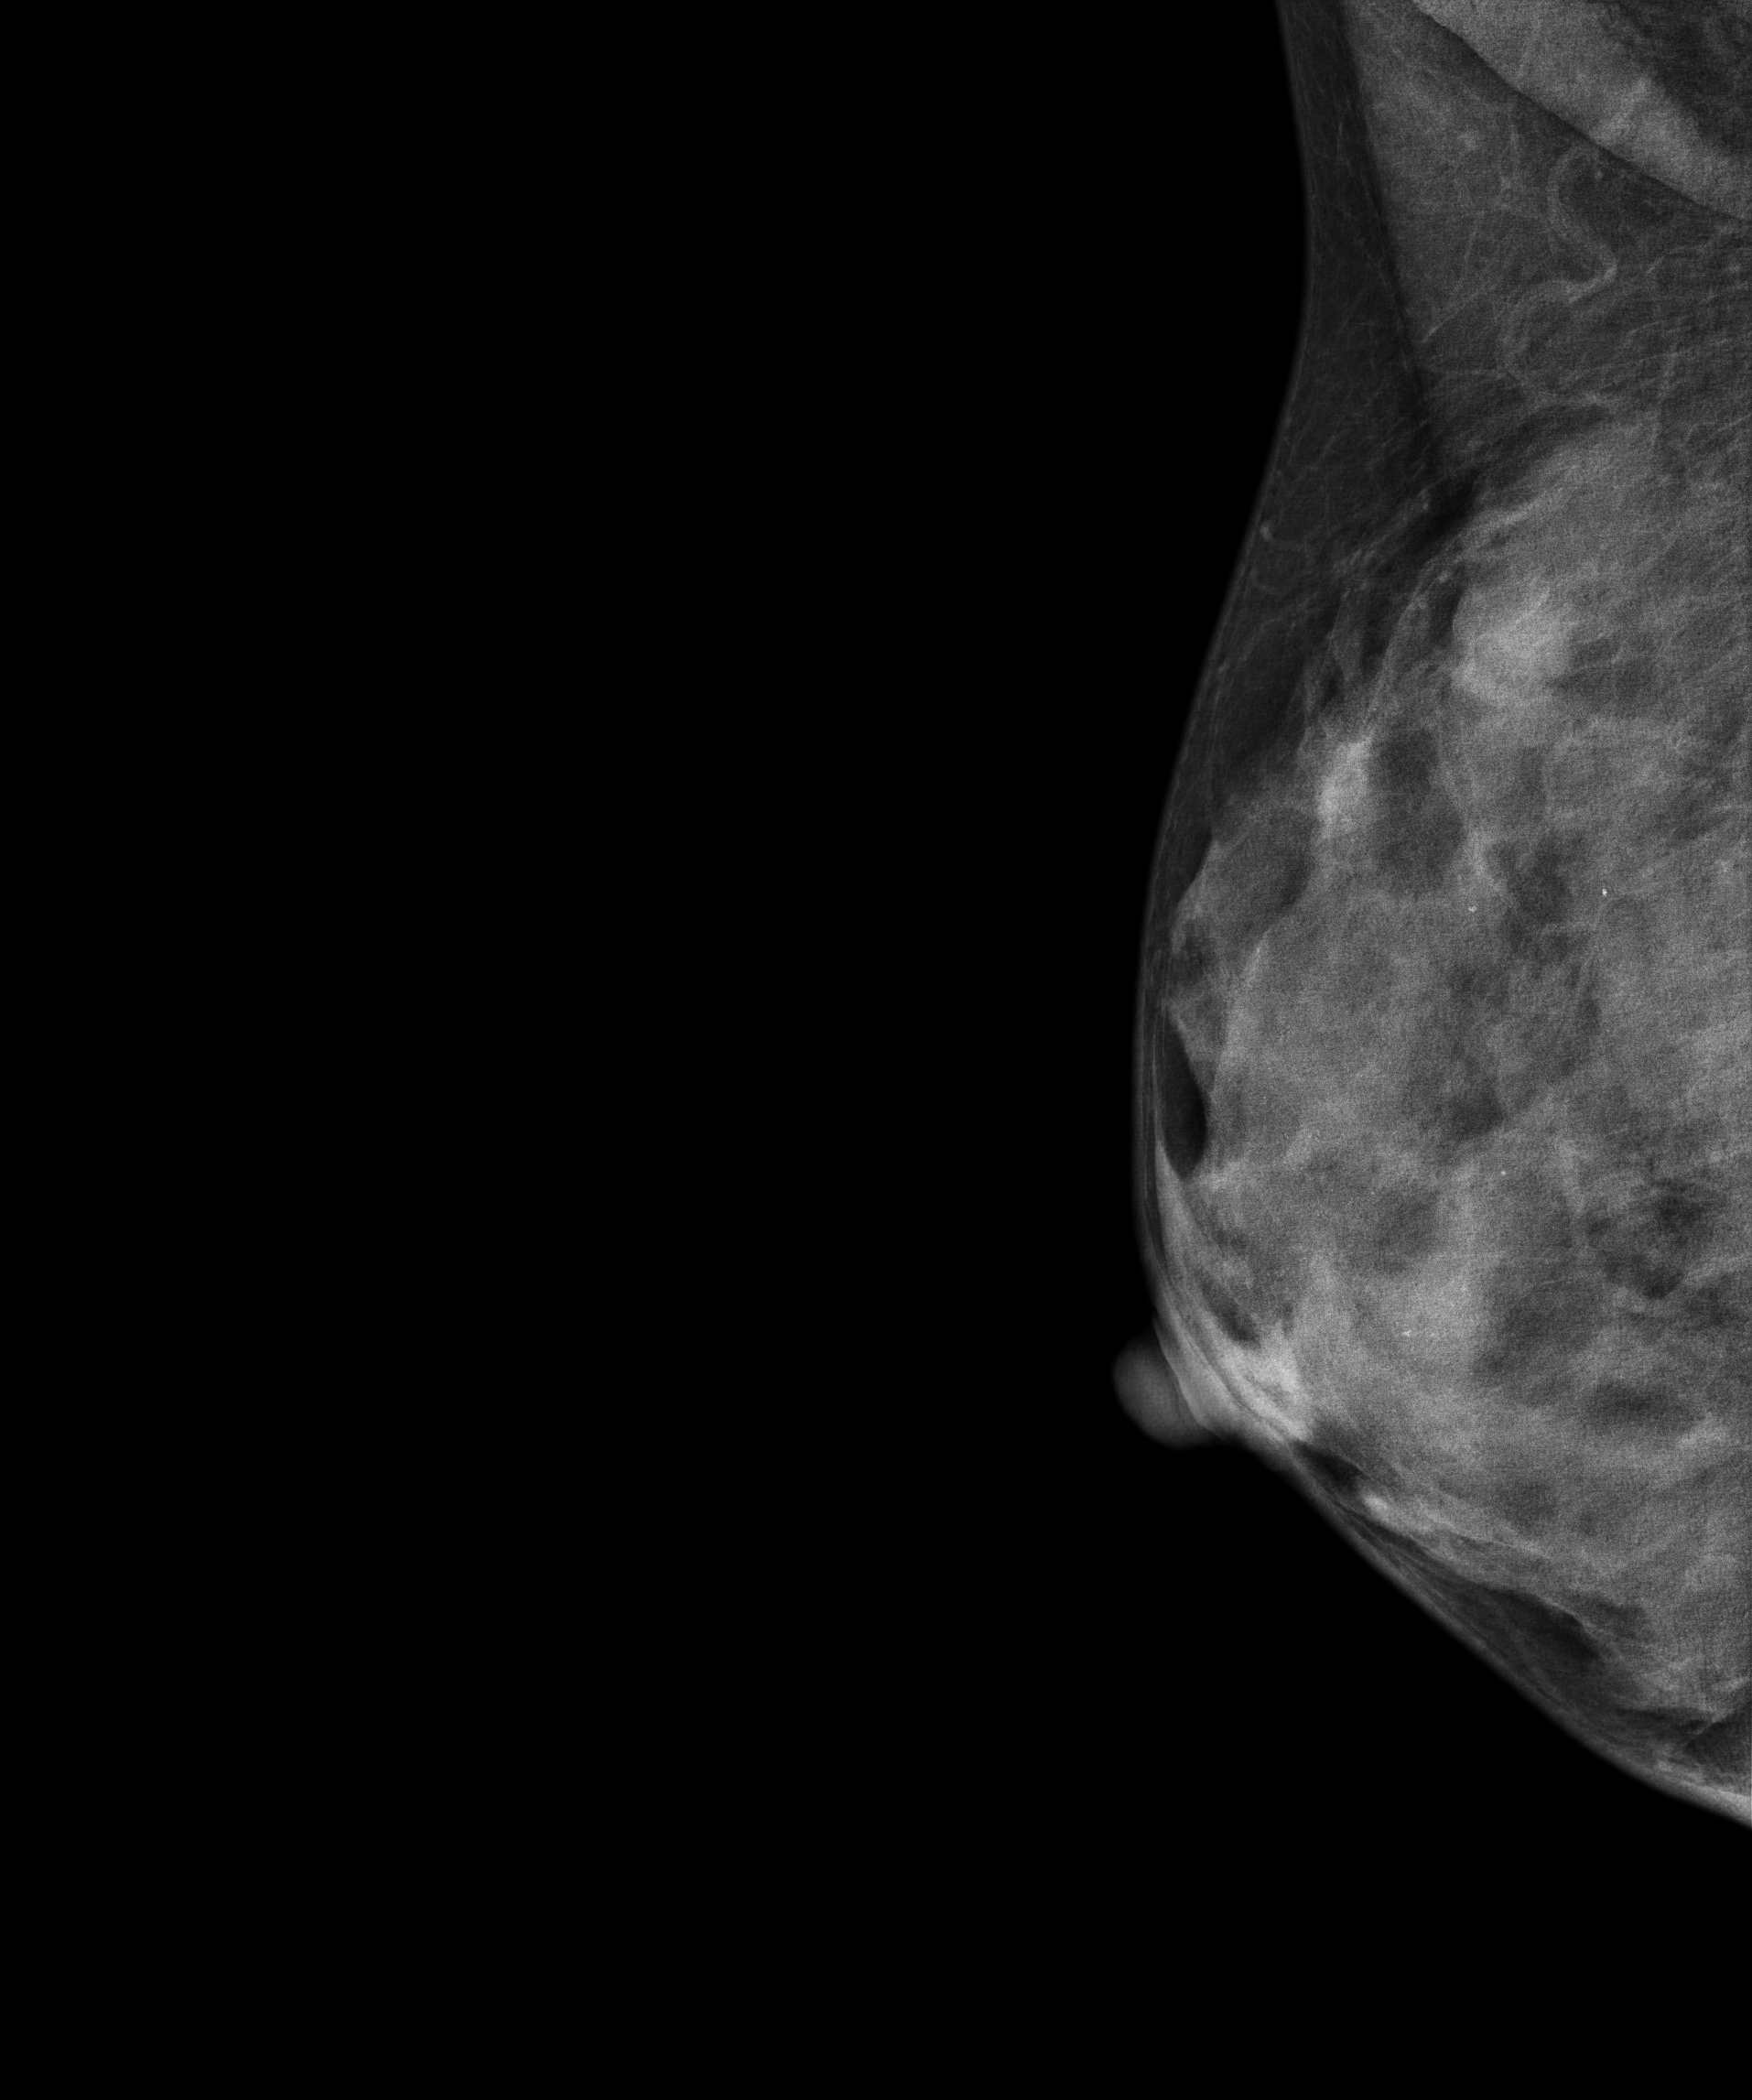
MLO mammogram of the right breast. Patient age 46.
This breast has a mass and calcifications, biopsy-confirmed malignant. Molecular subtype: luminal A.